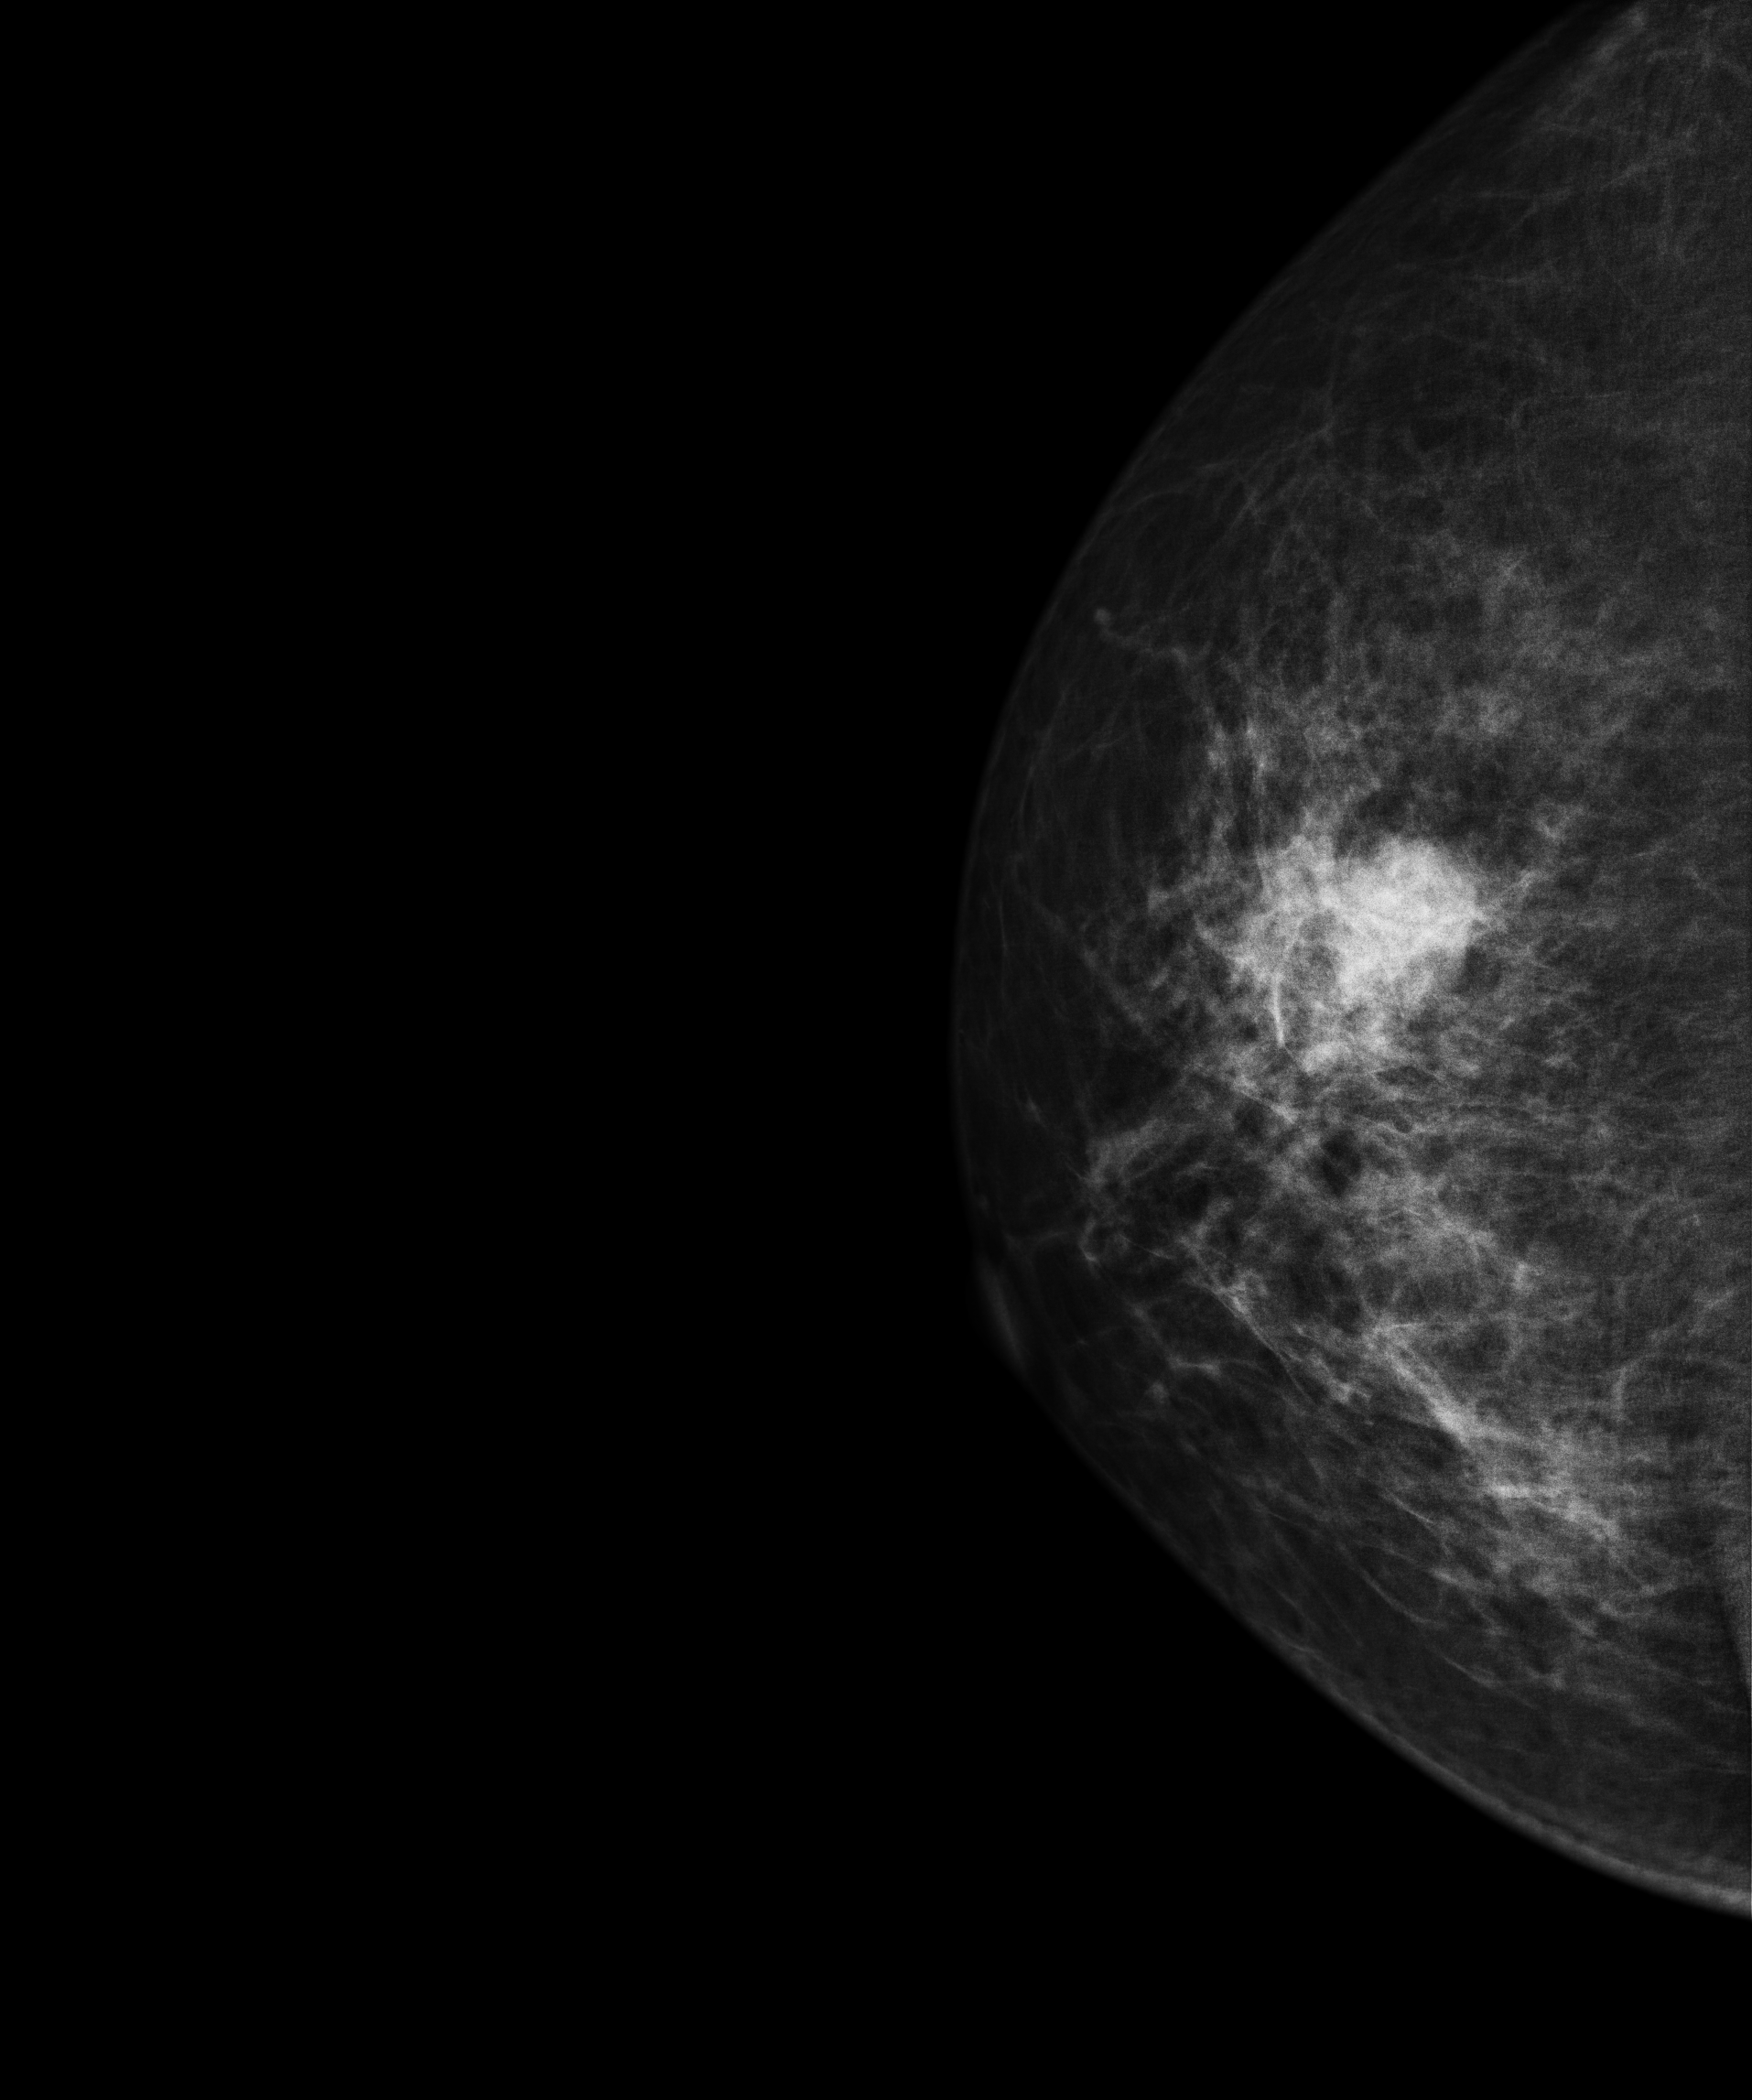
Right-breast mammogram, CC. 49-year-old patient.
This breast has a mass, biopsy-proven malignant.